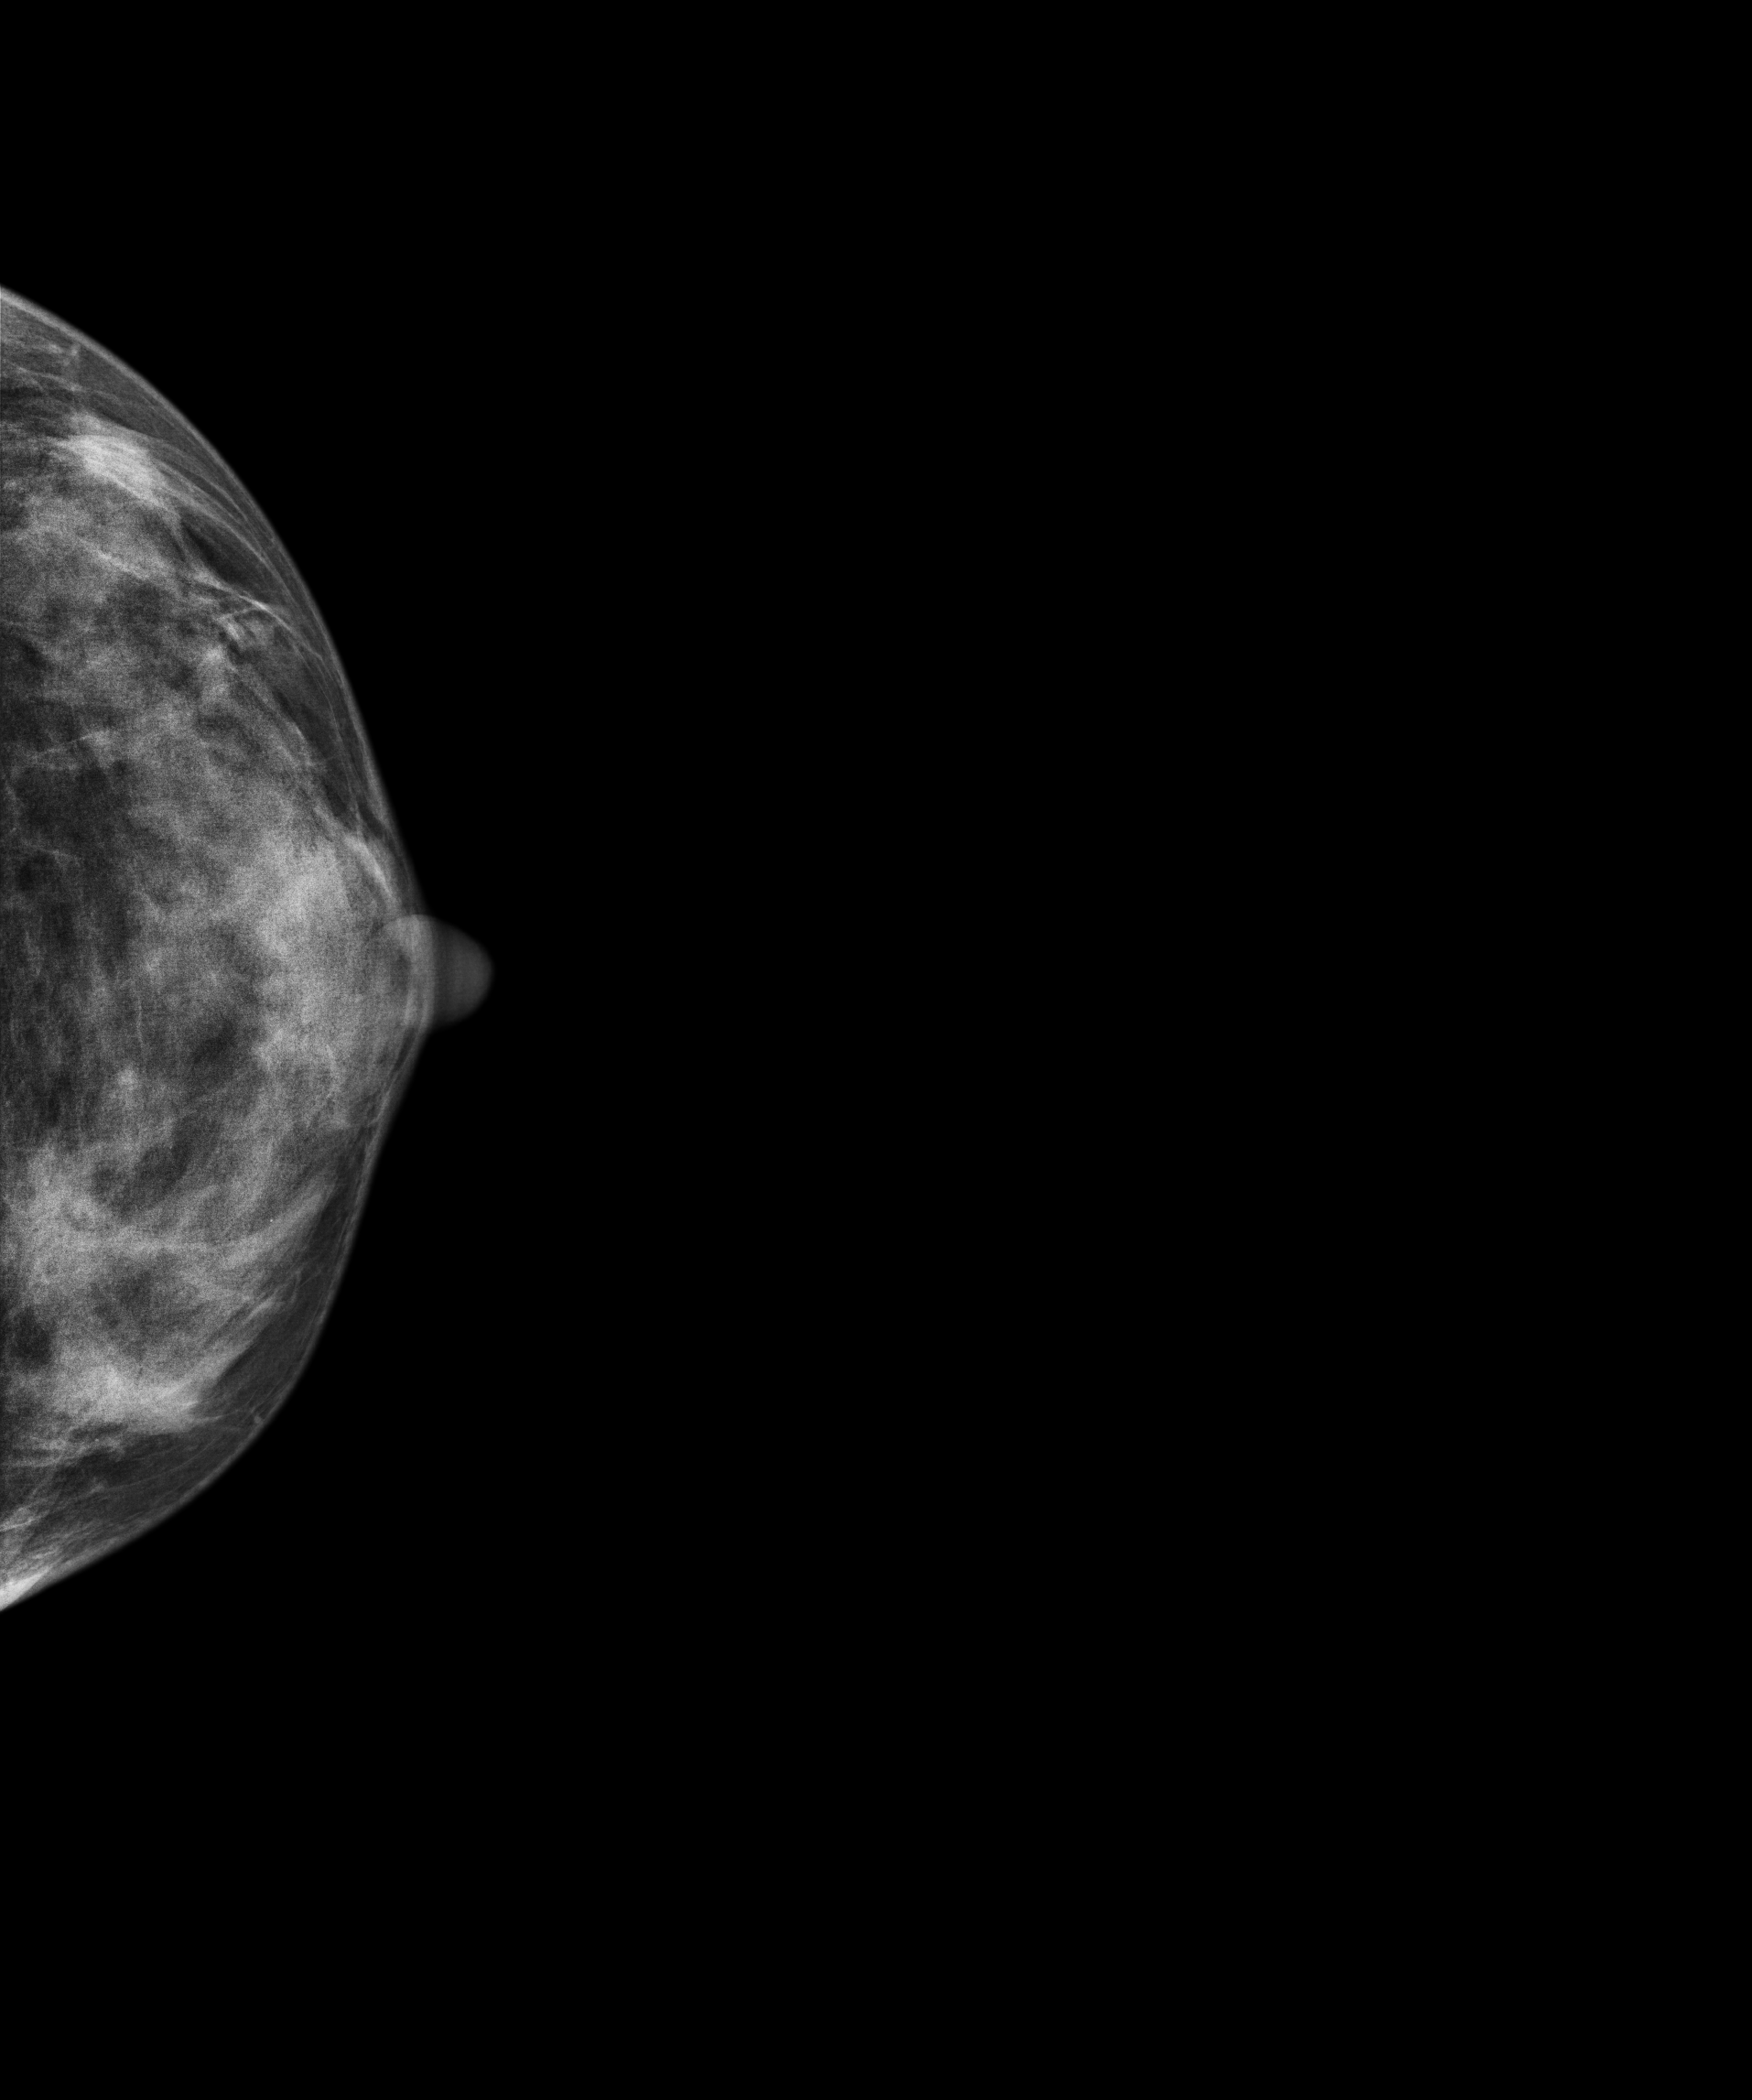
Cranio-caudal mammogram of the left breast. 45-year-old patient.
This breast has a mass, biopsy-confirmed malignant. Molecular subtype: luminal A.